Cranio-caudal mammogram of the right breast. 63 y/o patient.
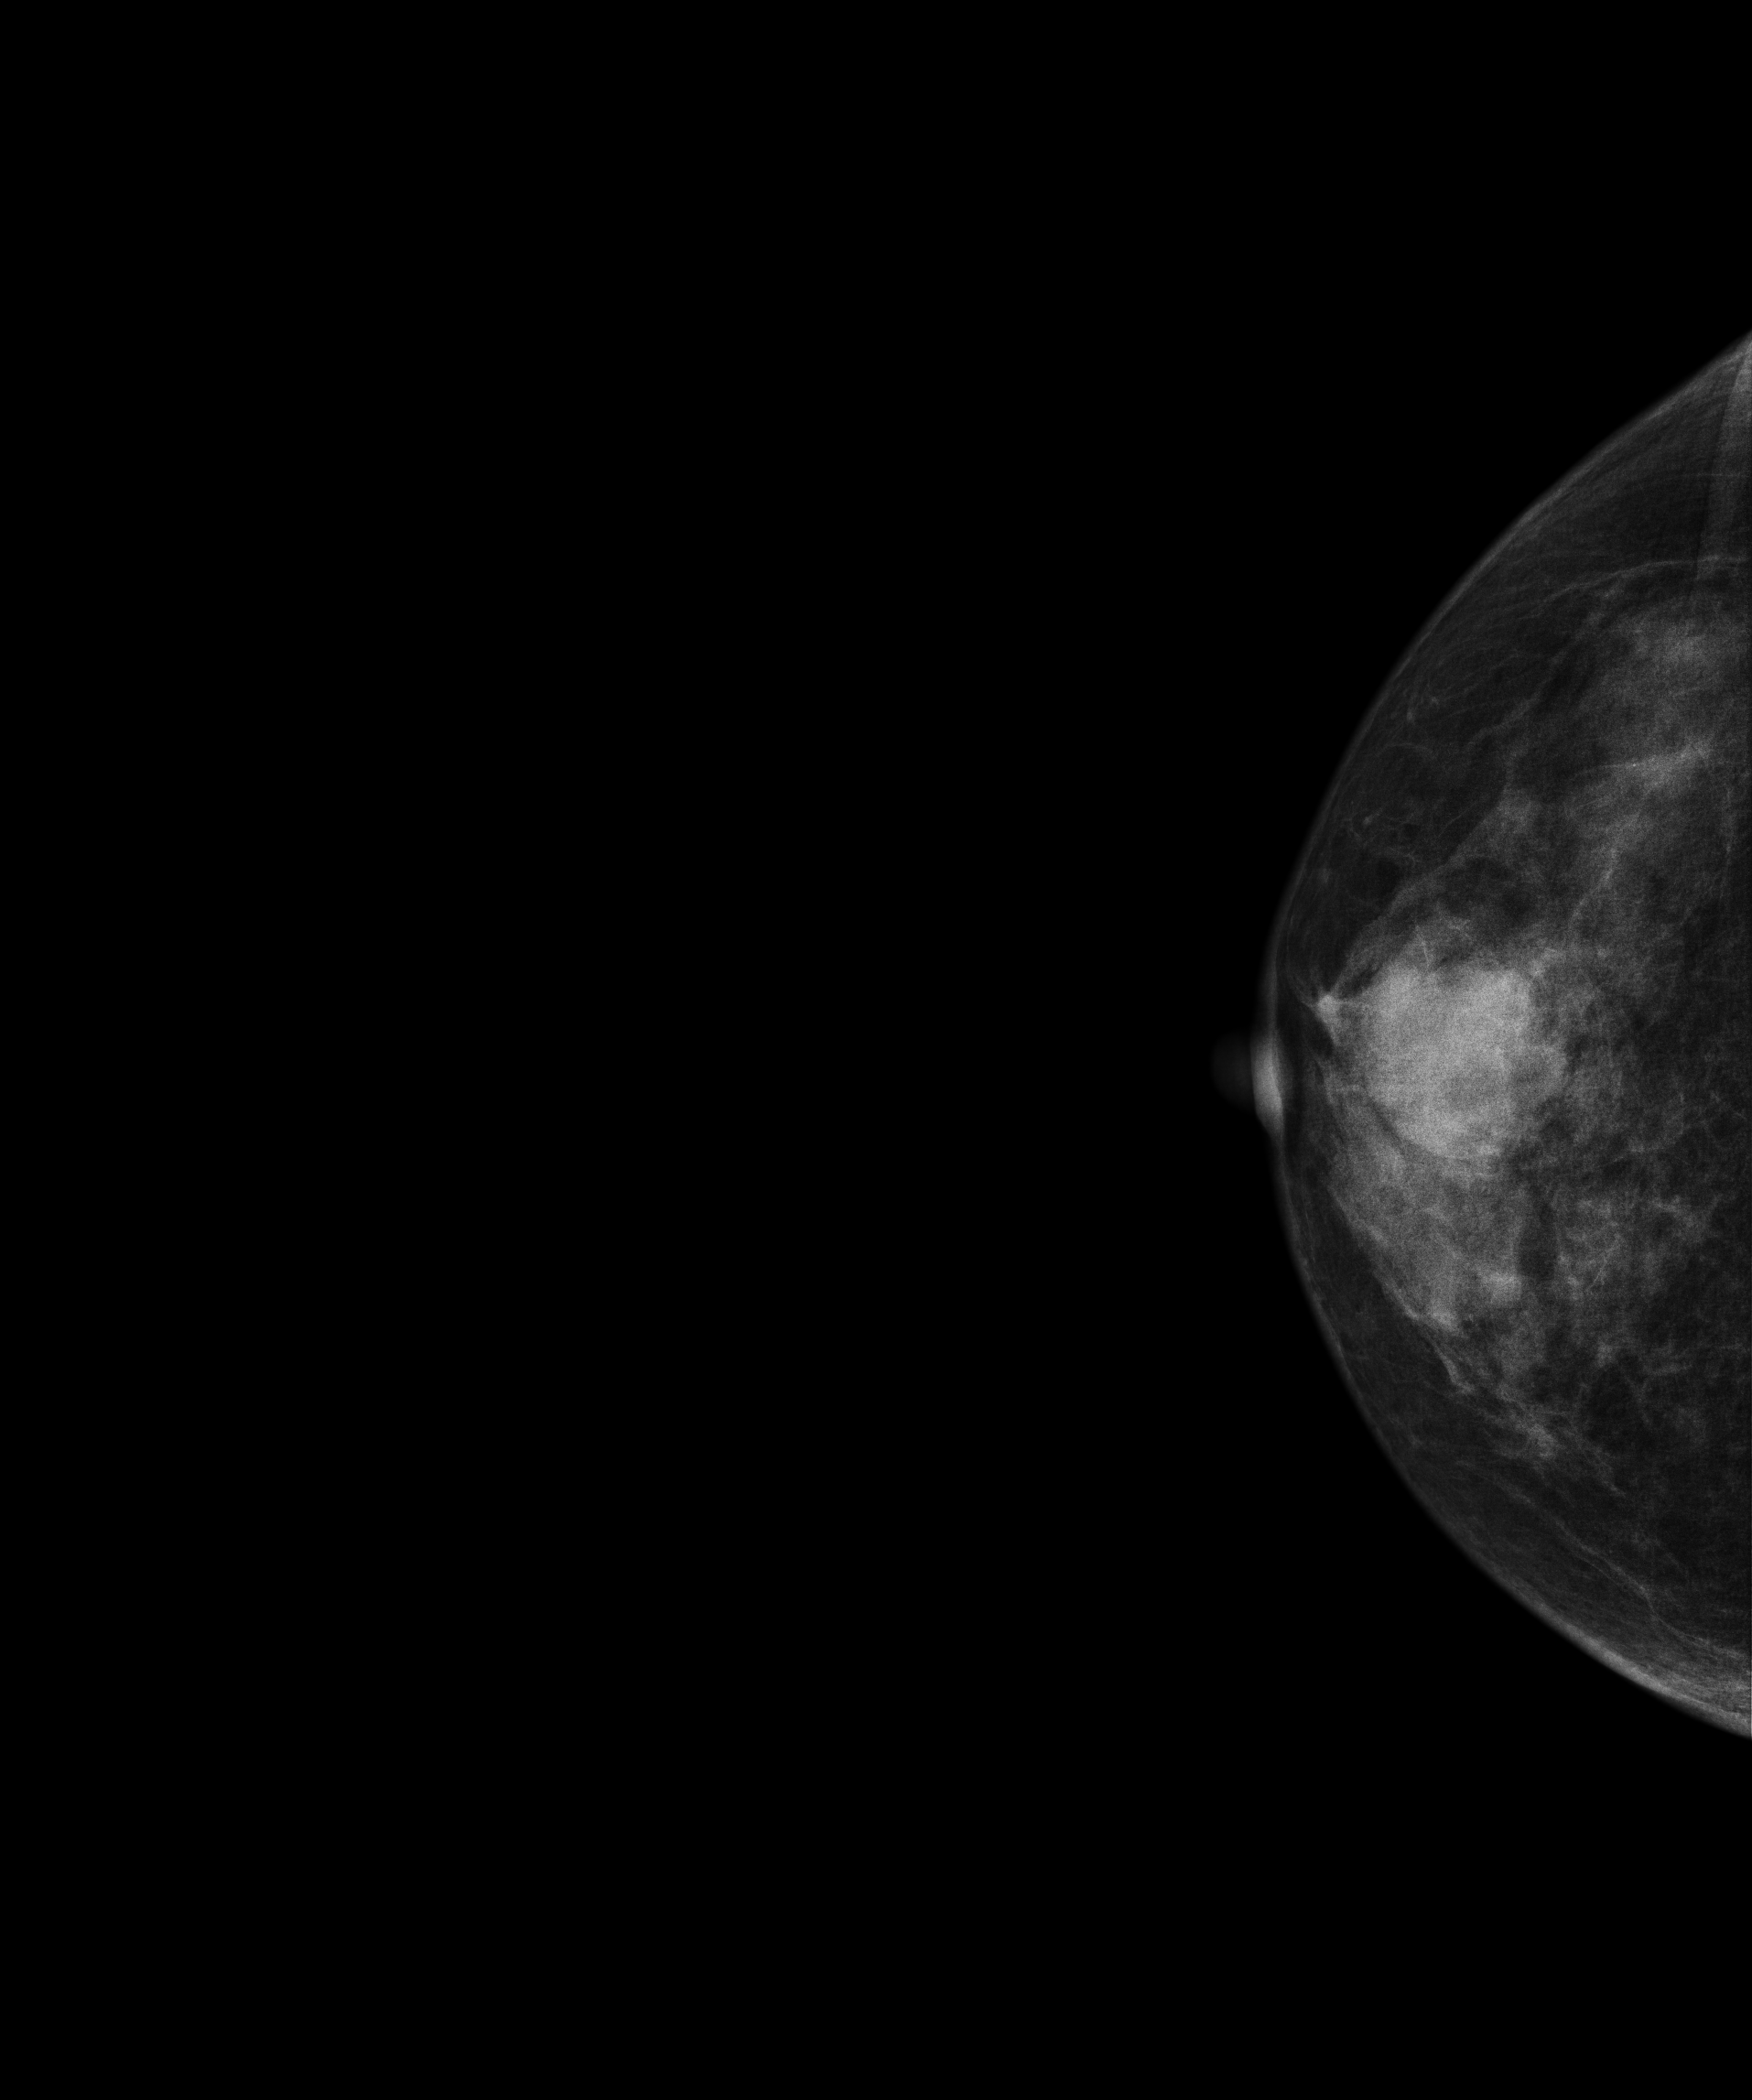
This breast has a mass, histologically confirmed malignant.